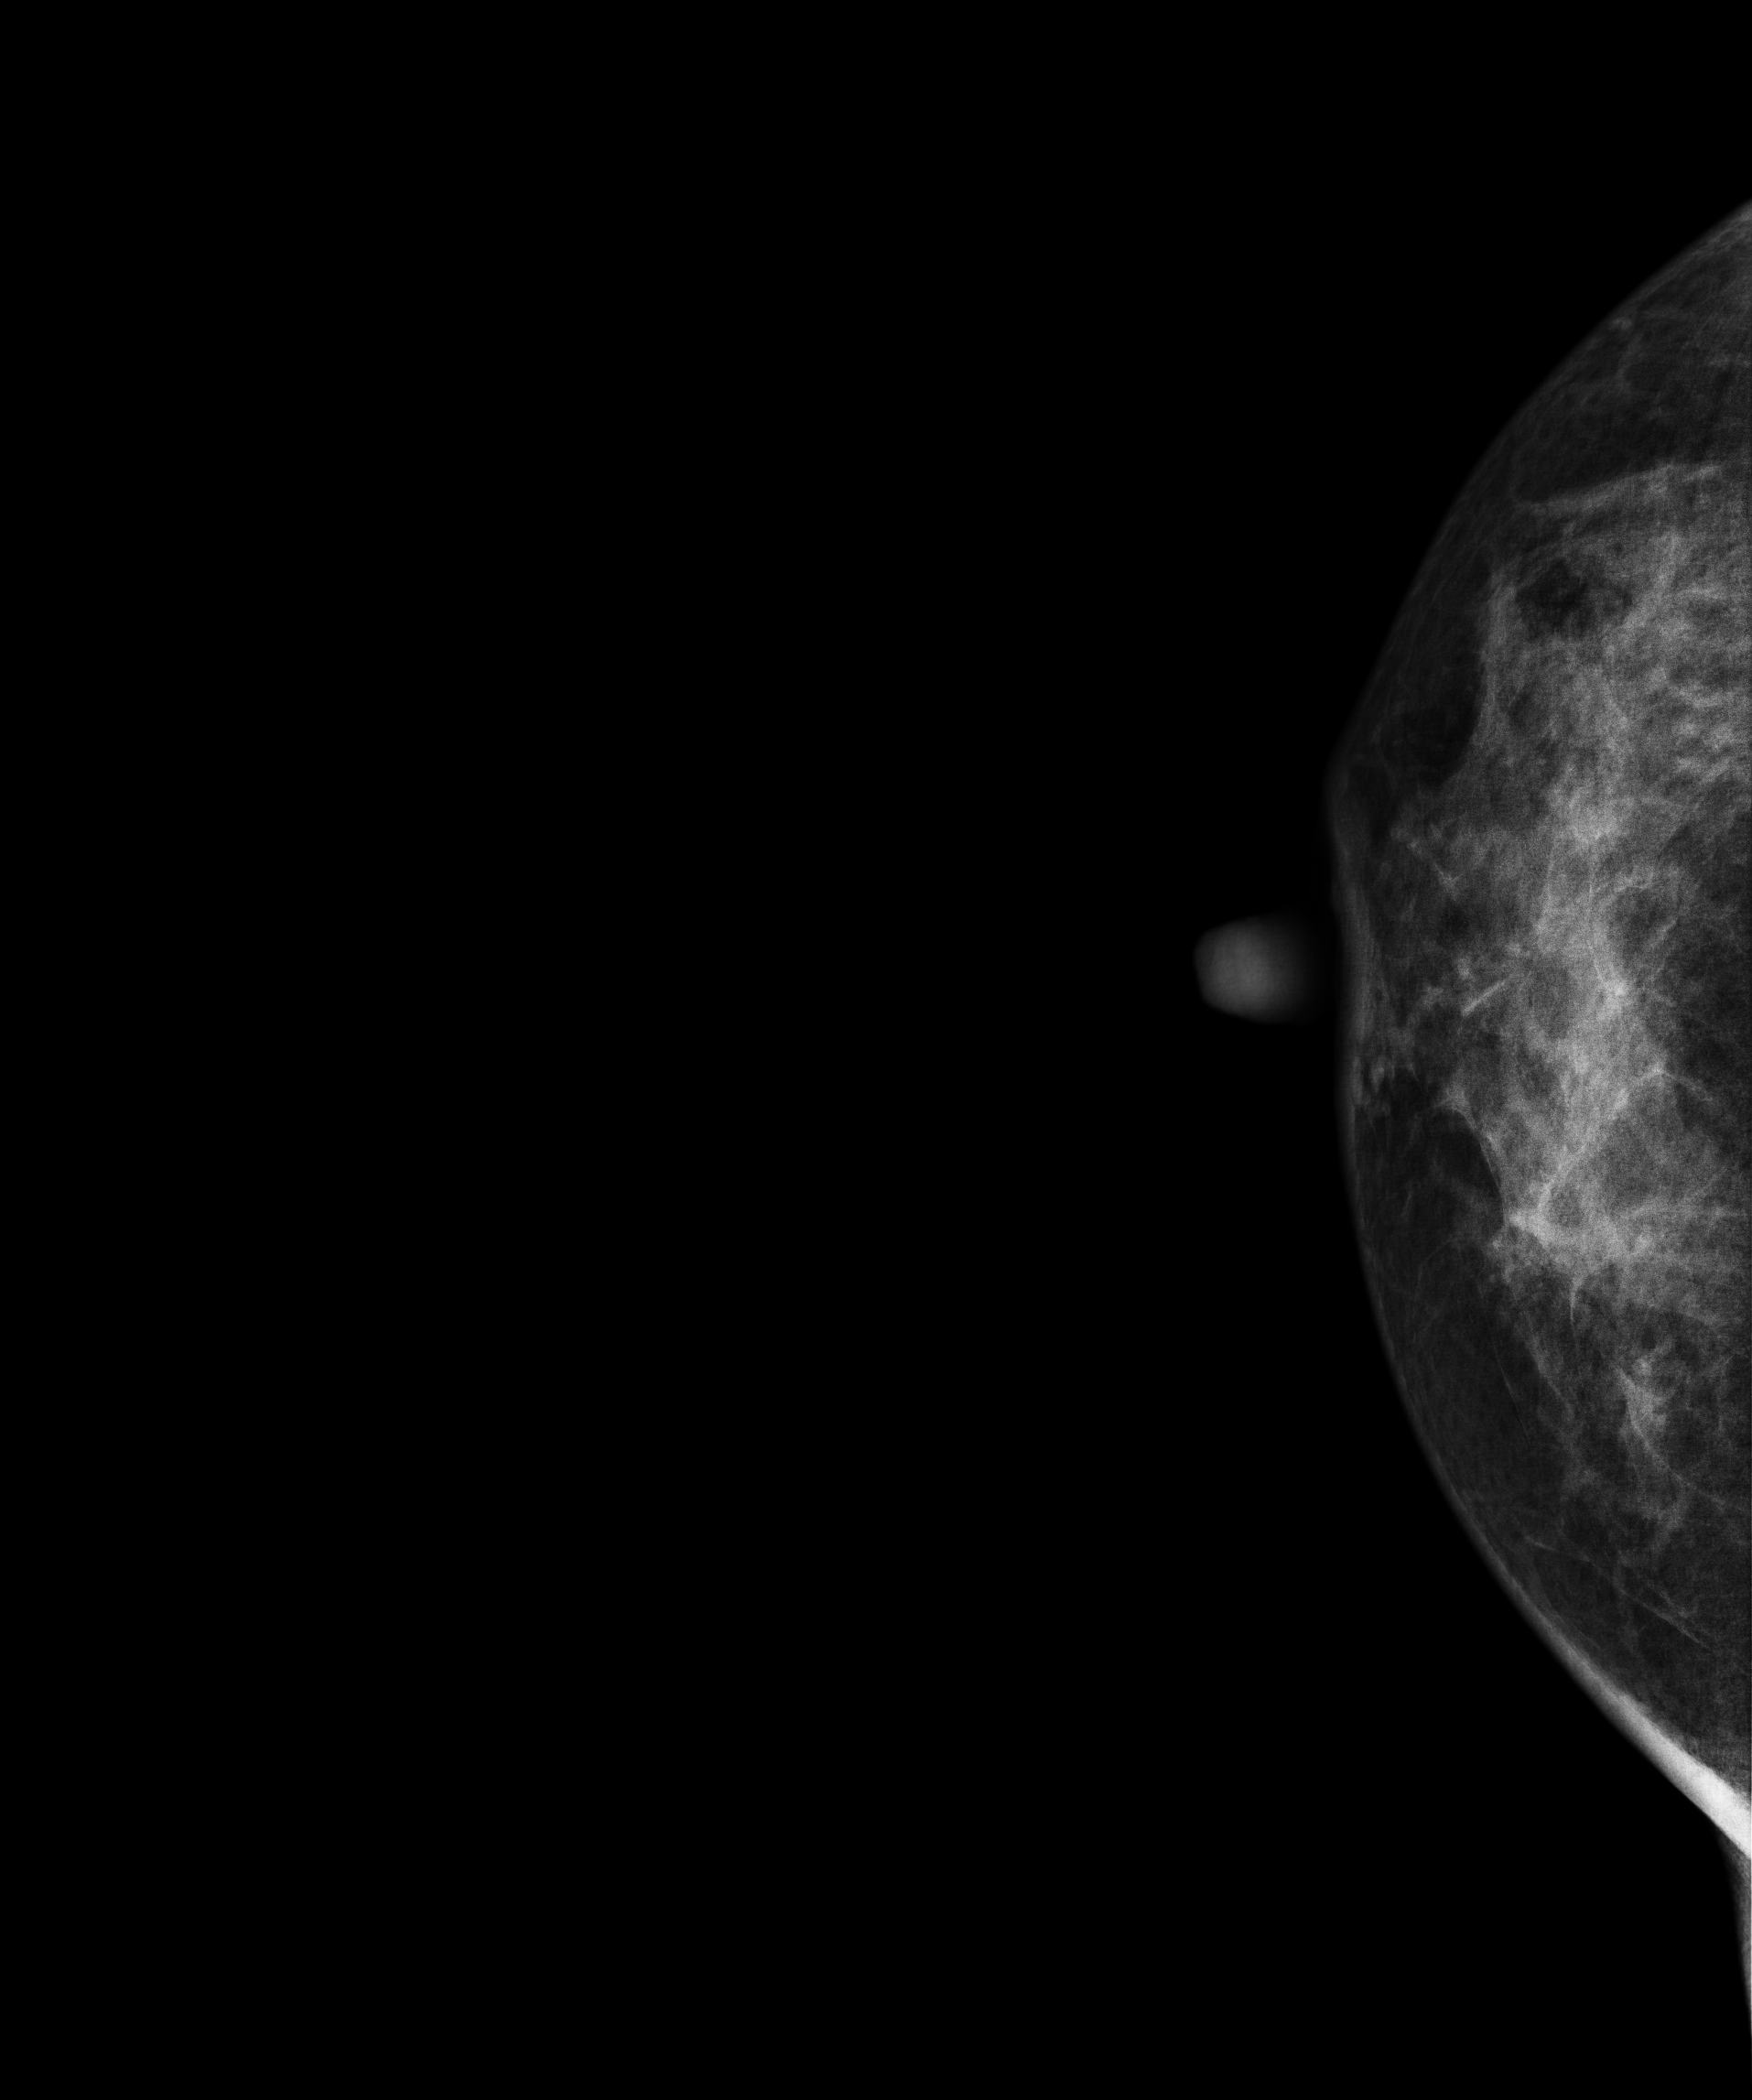
Mammogram — right CC. 45 y/o patient.
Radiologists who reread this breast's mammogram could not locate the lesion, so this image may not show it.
This breast has a mass, biopsy-confirmed benign.